Right-breast mammogram, MLO. 55 y/o patient.
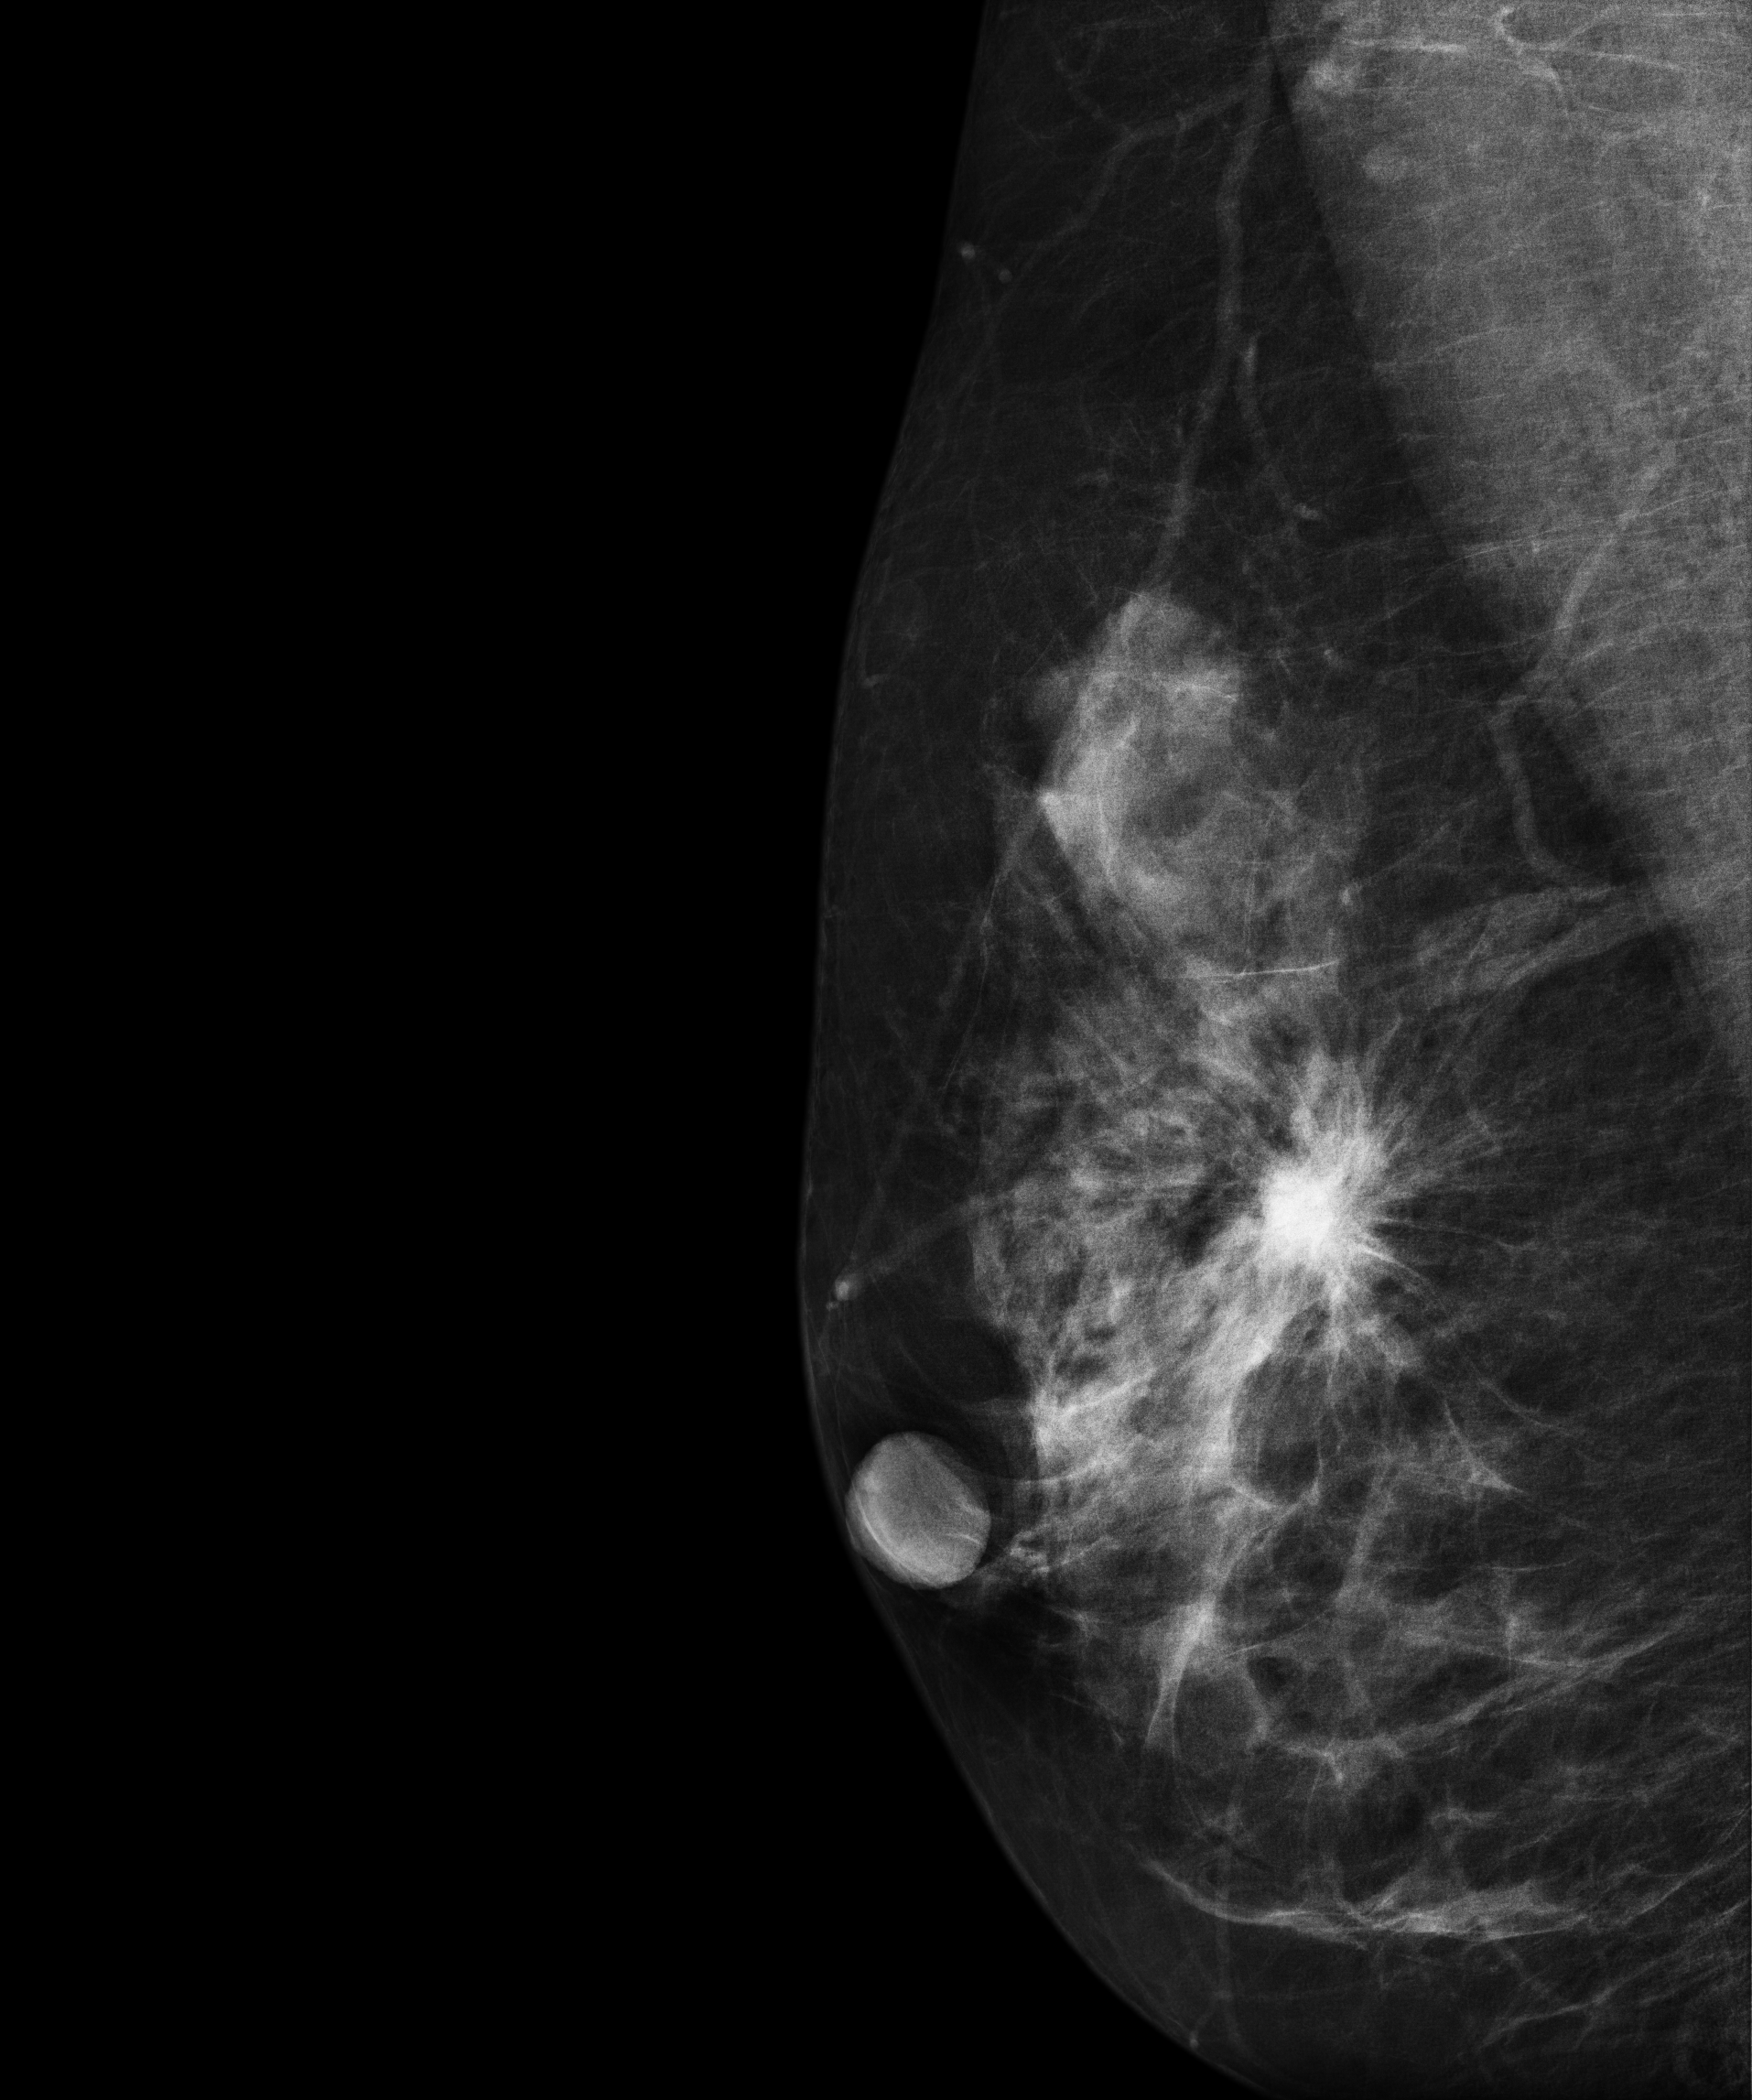
This breast has a mass, biopsy-proven malignant.